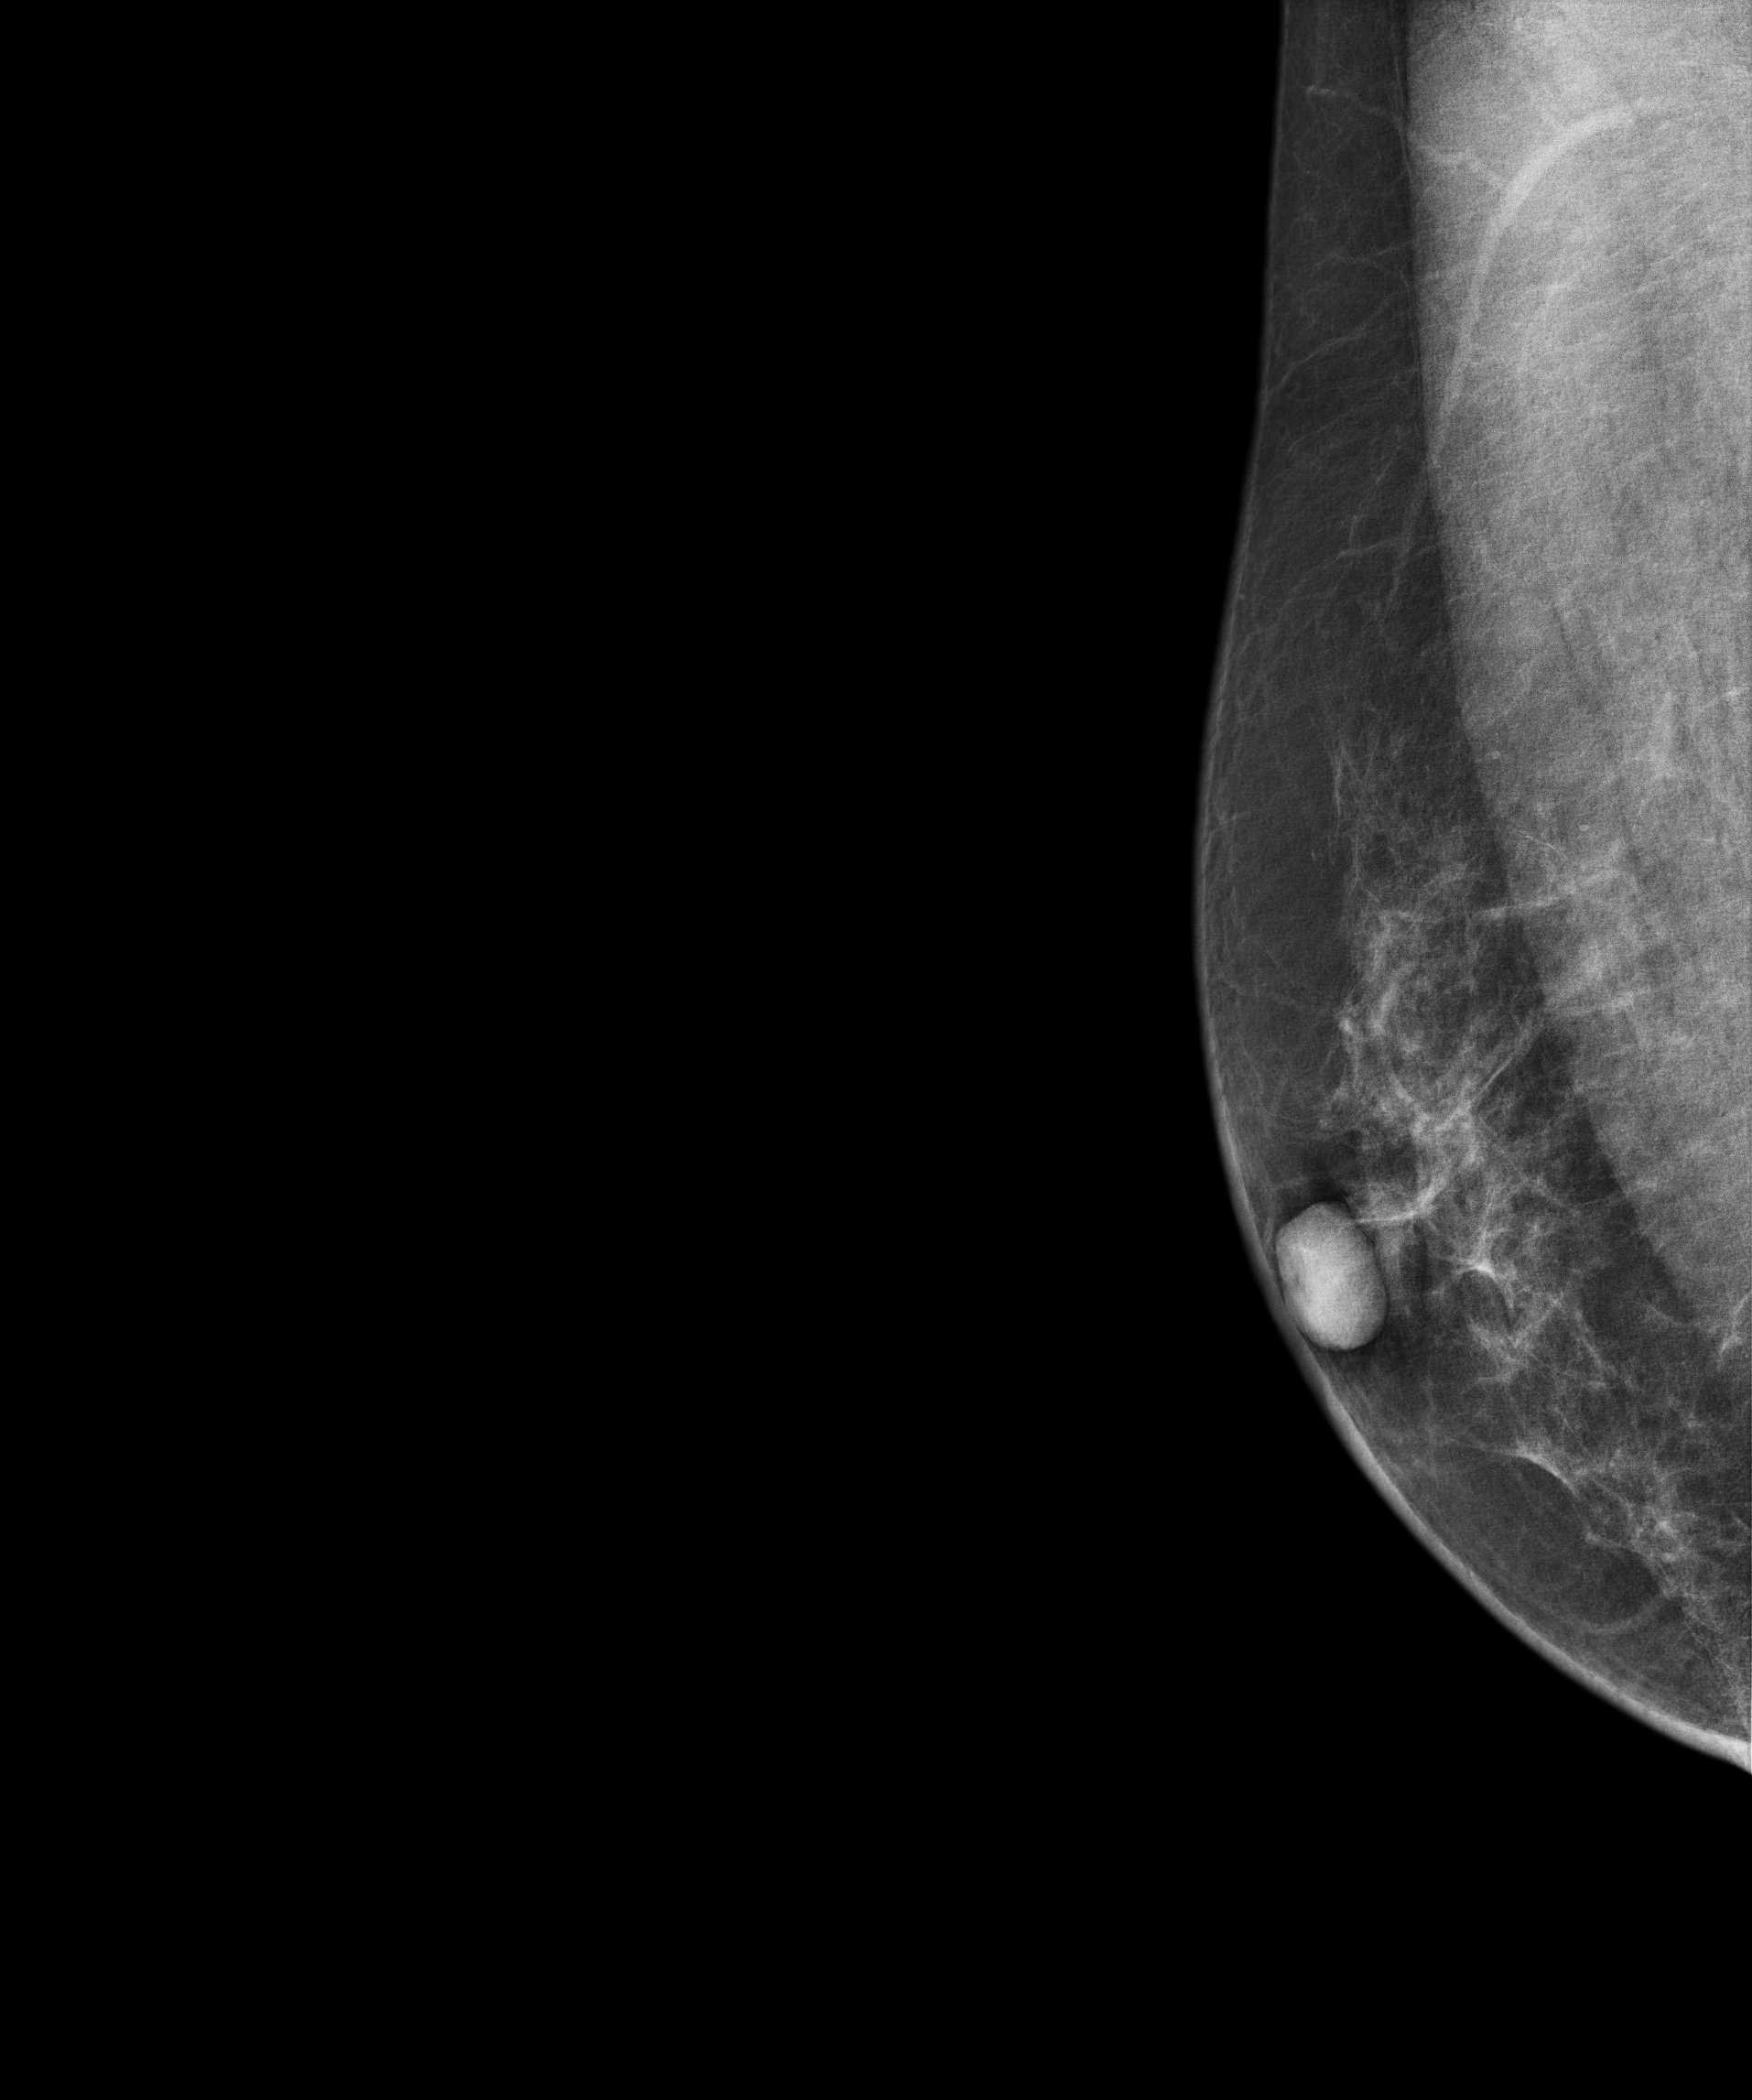
Medio-lateral oblique mammogram of the right breast. Patient age 61.
Contralateral breast — no documented abnormality on this side.